CC mammogram of the right breast. Patient age 54.
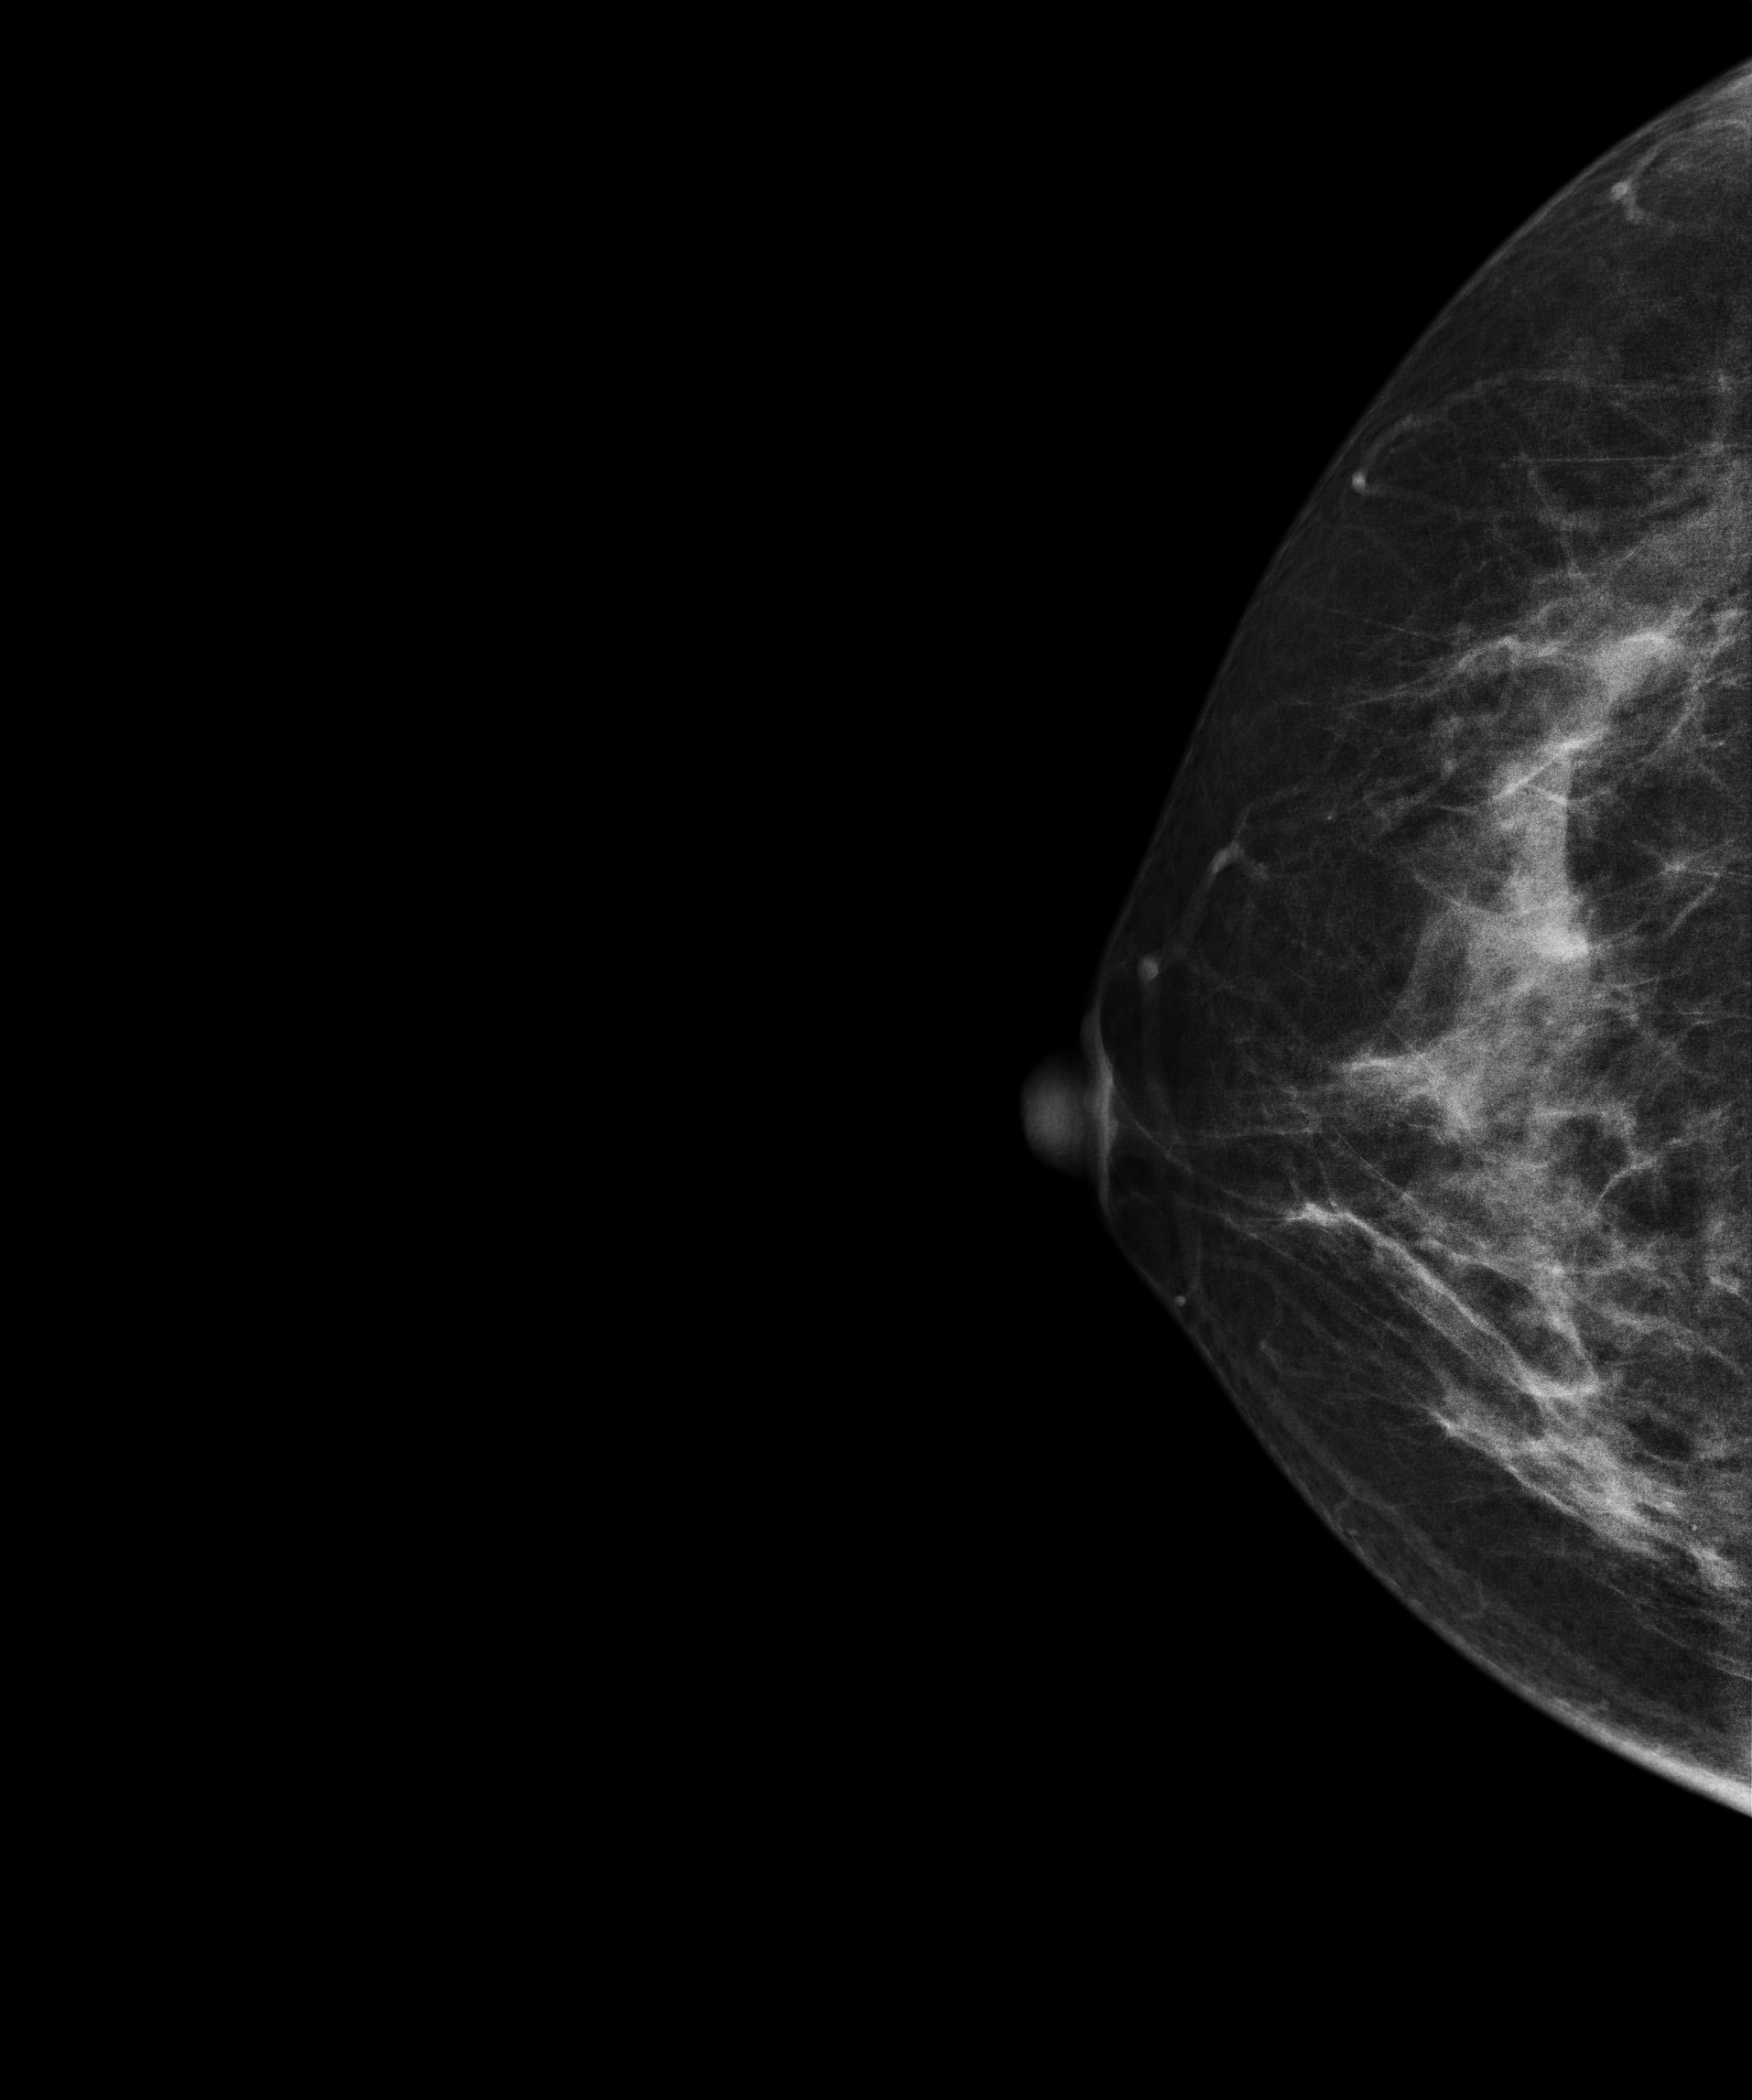
Contralateral breast — no documented abnormality on this side.